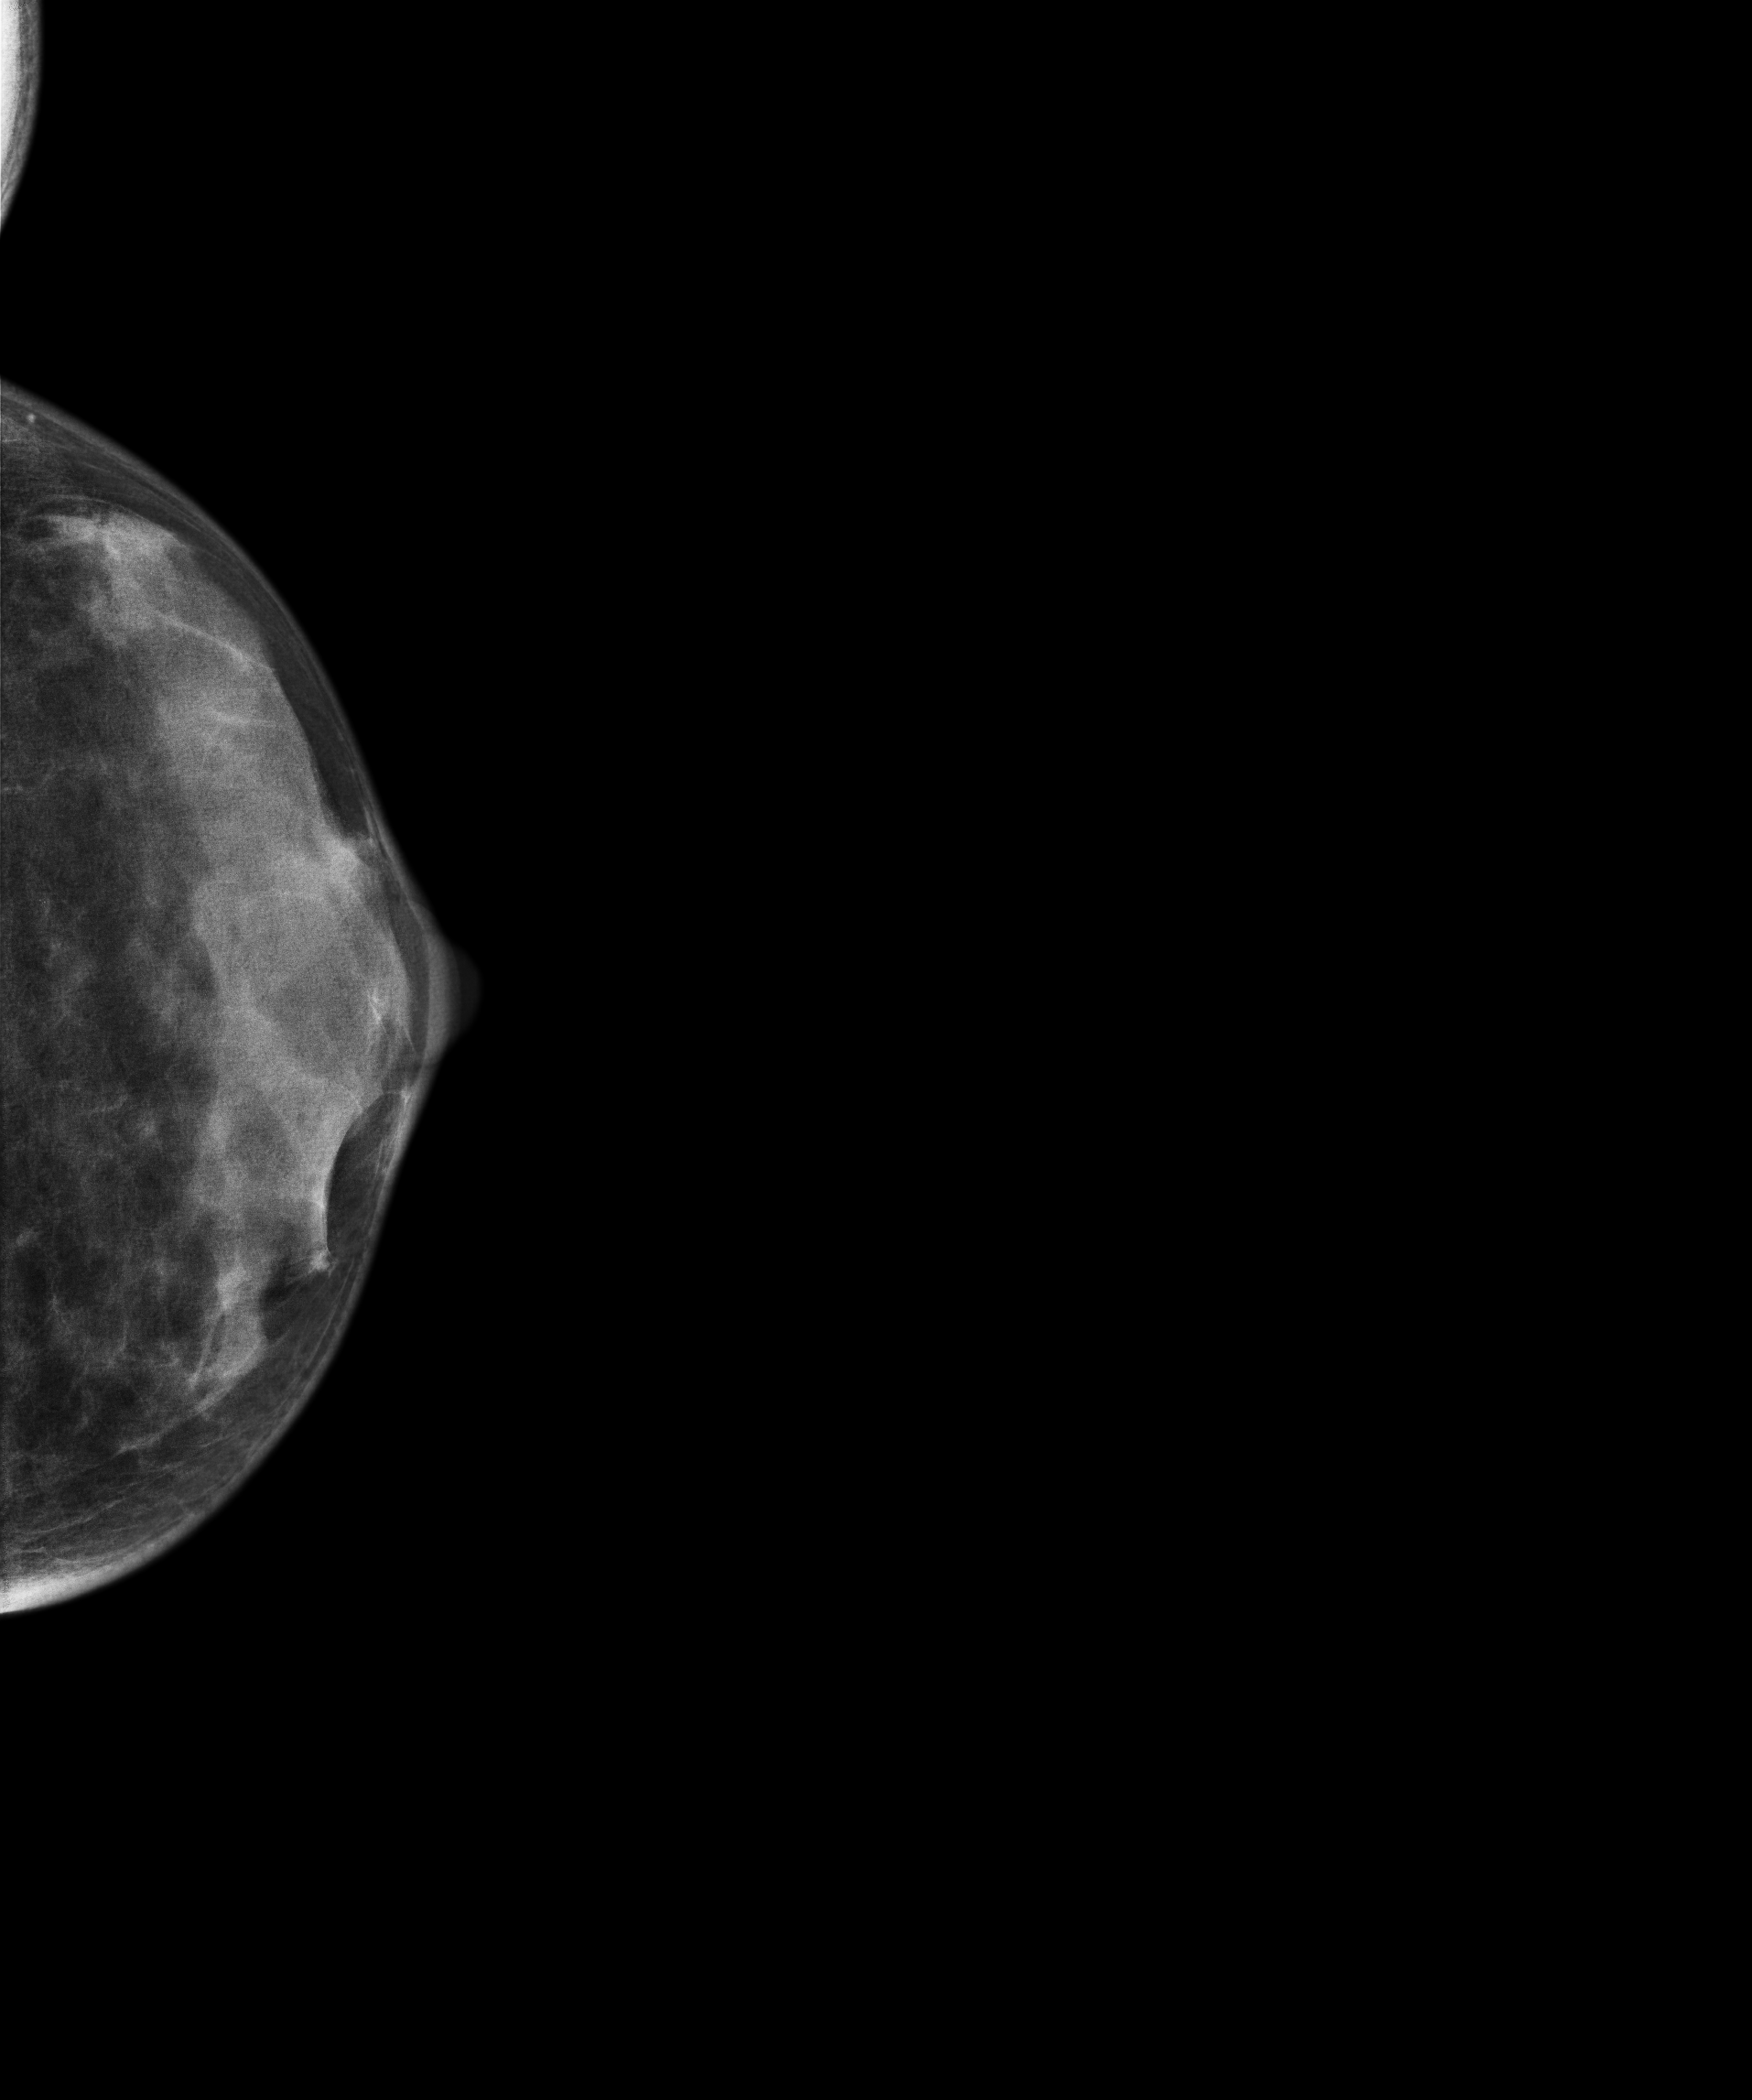
Mammogram — left cranio-caudal. 37-year-old patient.
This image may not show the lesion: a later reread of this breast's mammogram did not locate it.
This breast has a mass, biopsy-confirmed benign.